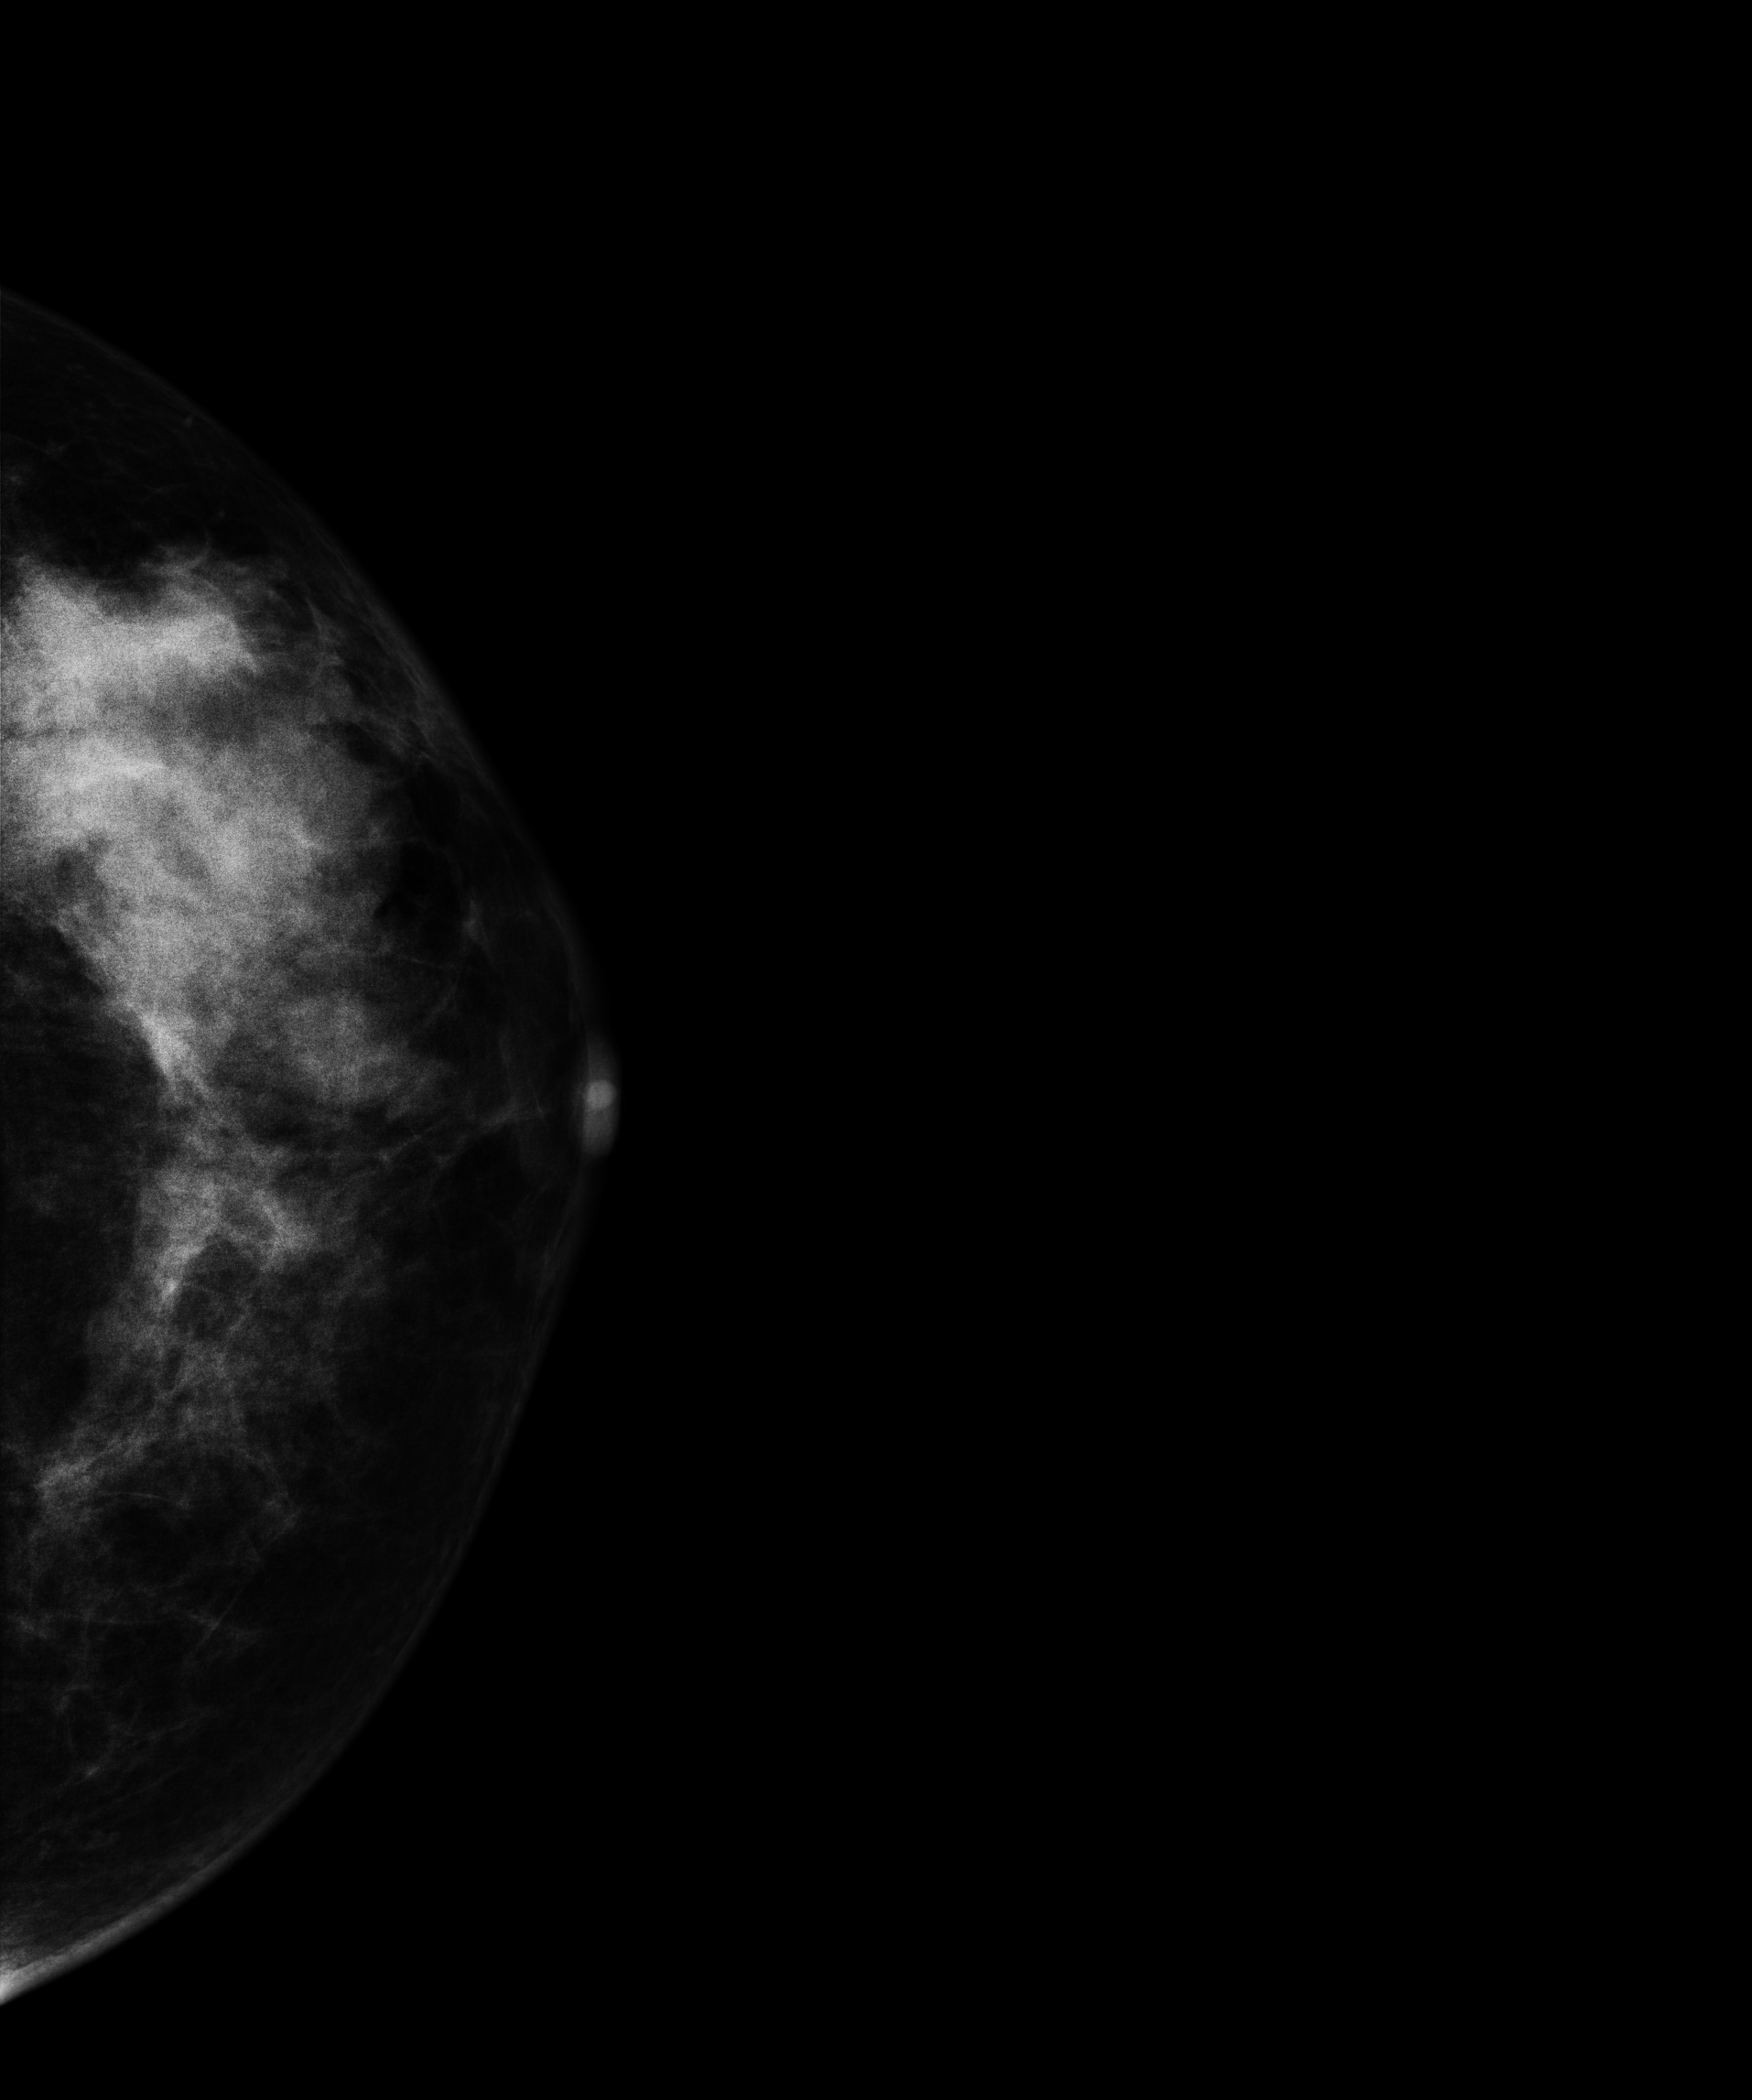
Digital mammography. Left breast, CC projection. 45 y/o patient.
This breast has a mass, histologically confirmed malignant. Molecular subtype: luminal B.